Left-breast mammogram, MLO. 52-year-old patient.
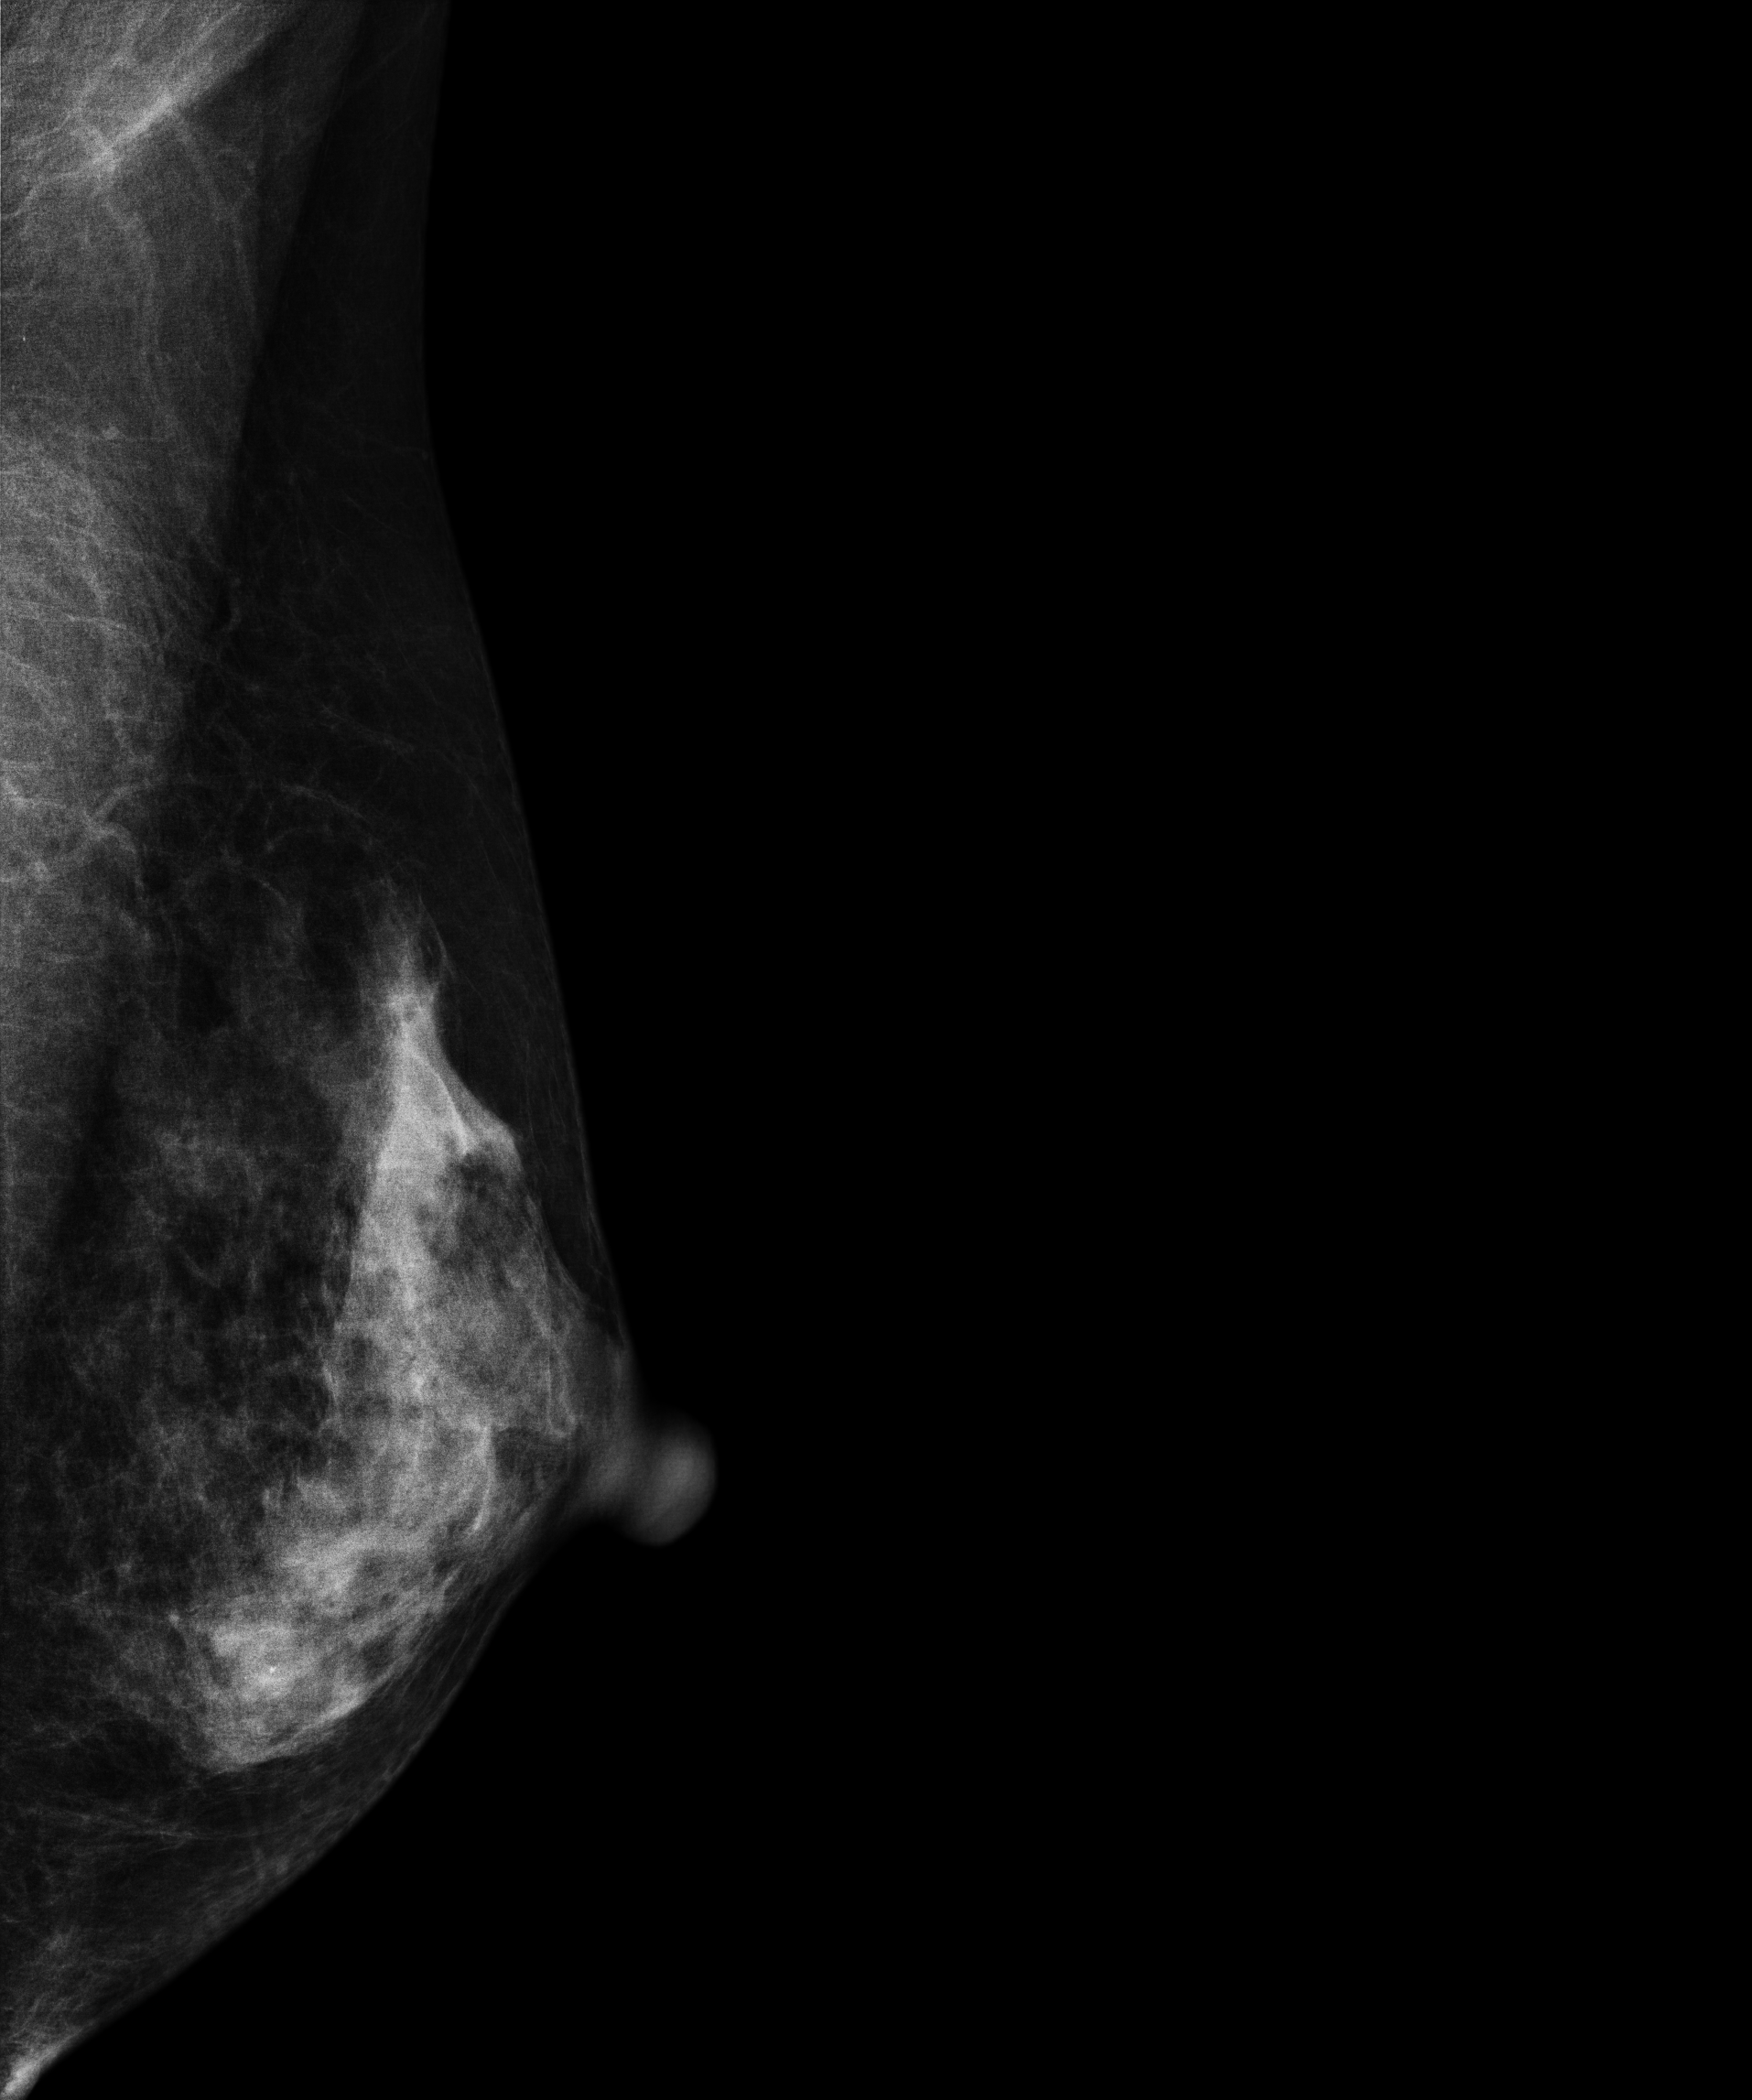
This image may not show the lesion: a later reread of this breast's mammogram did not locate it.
This breast has a mass and calcifications, histologically confirmed benign.